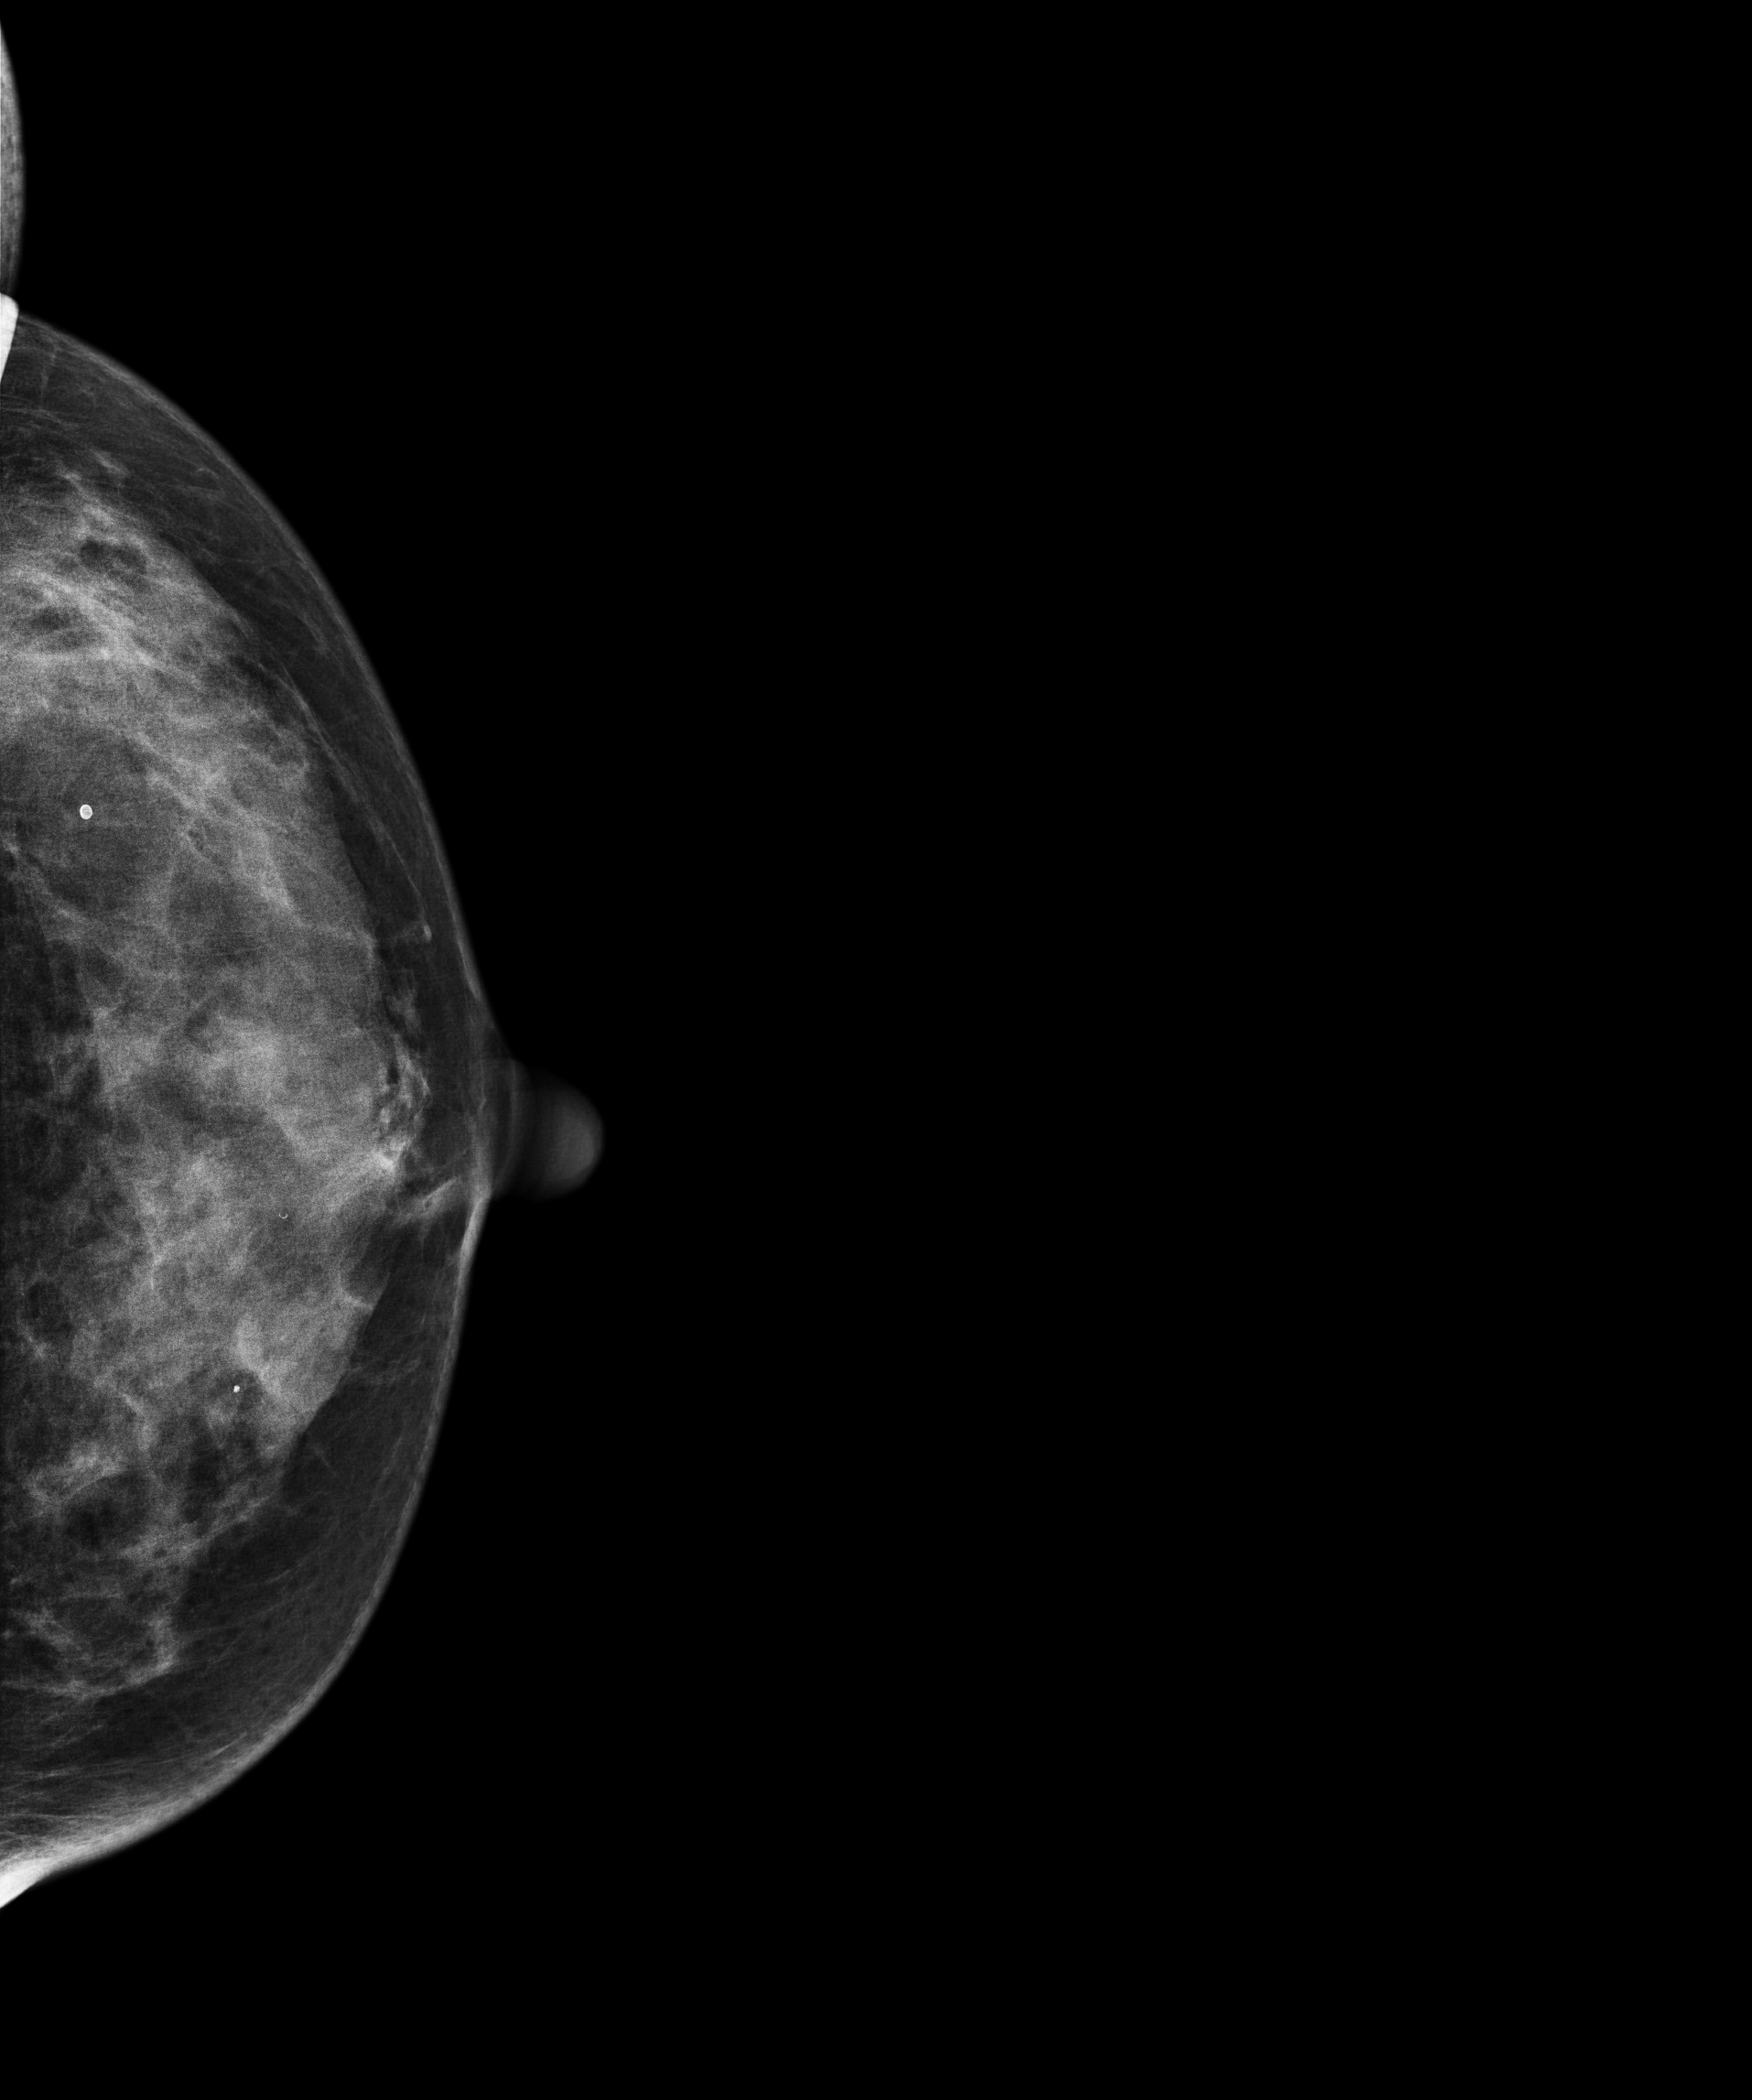
CC mammogram of the left breast. Patient age 39.
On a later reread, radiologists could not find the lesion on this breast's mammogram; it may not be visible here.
This breast has calcifications, pathology-confirmed malignant.